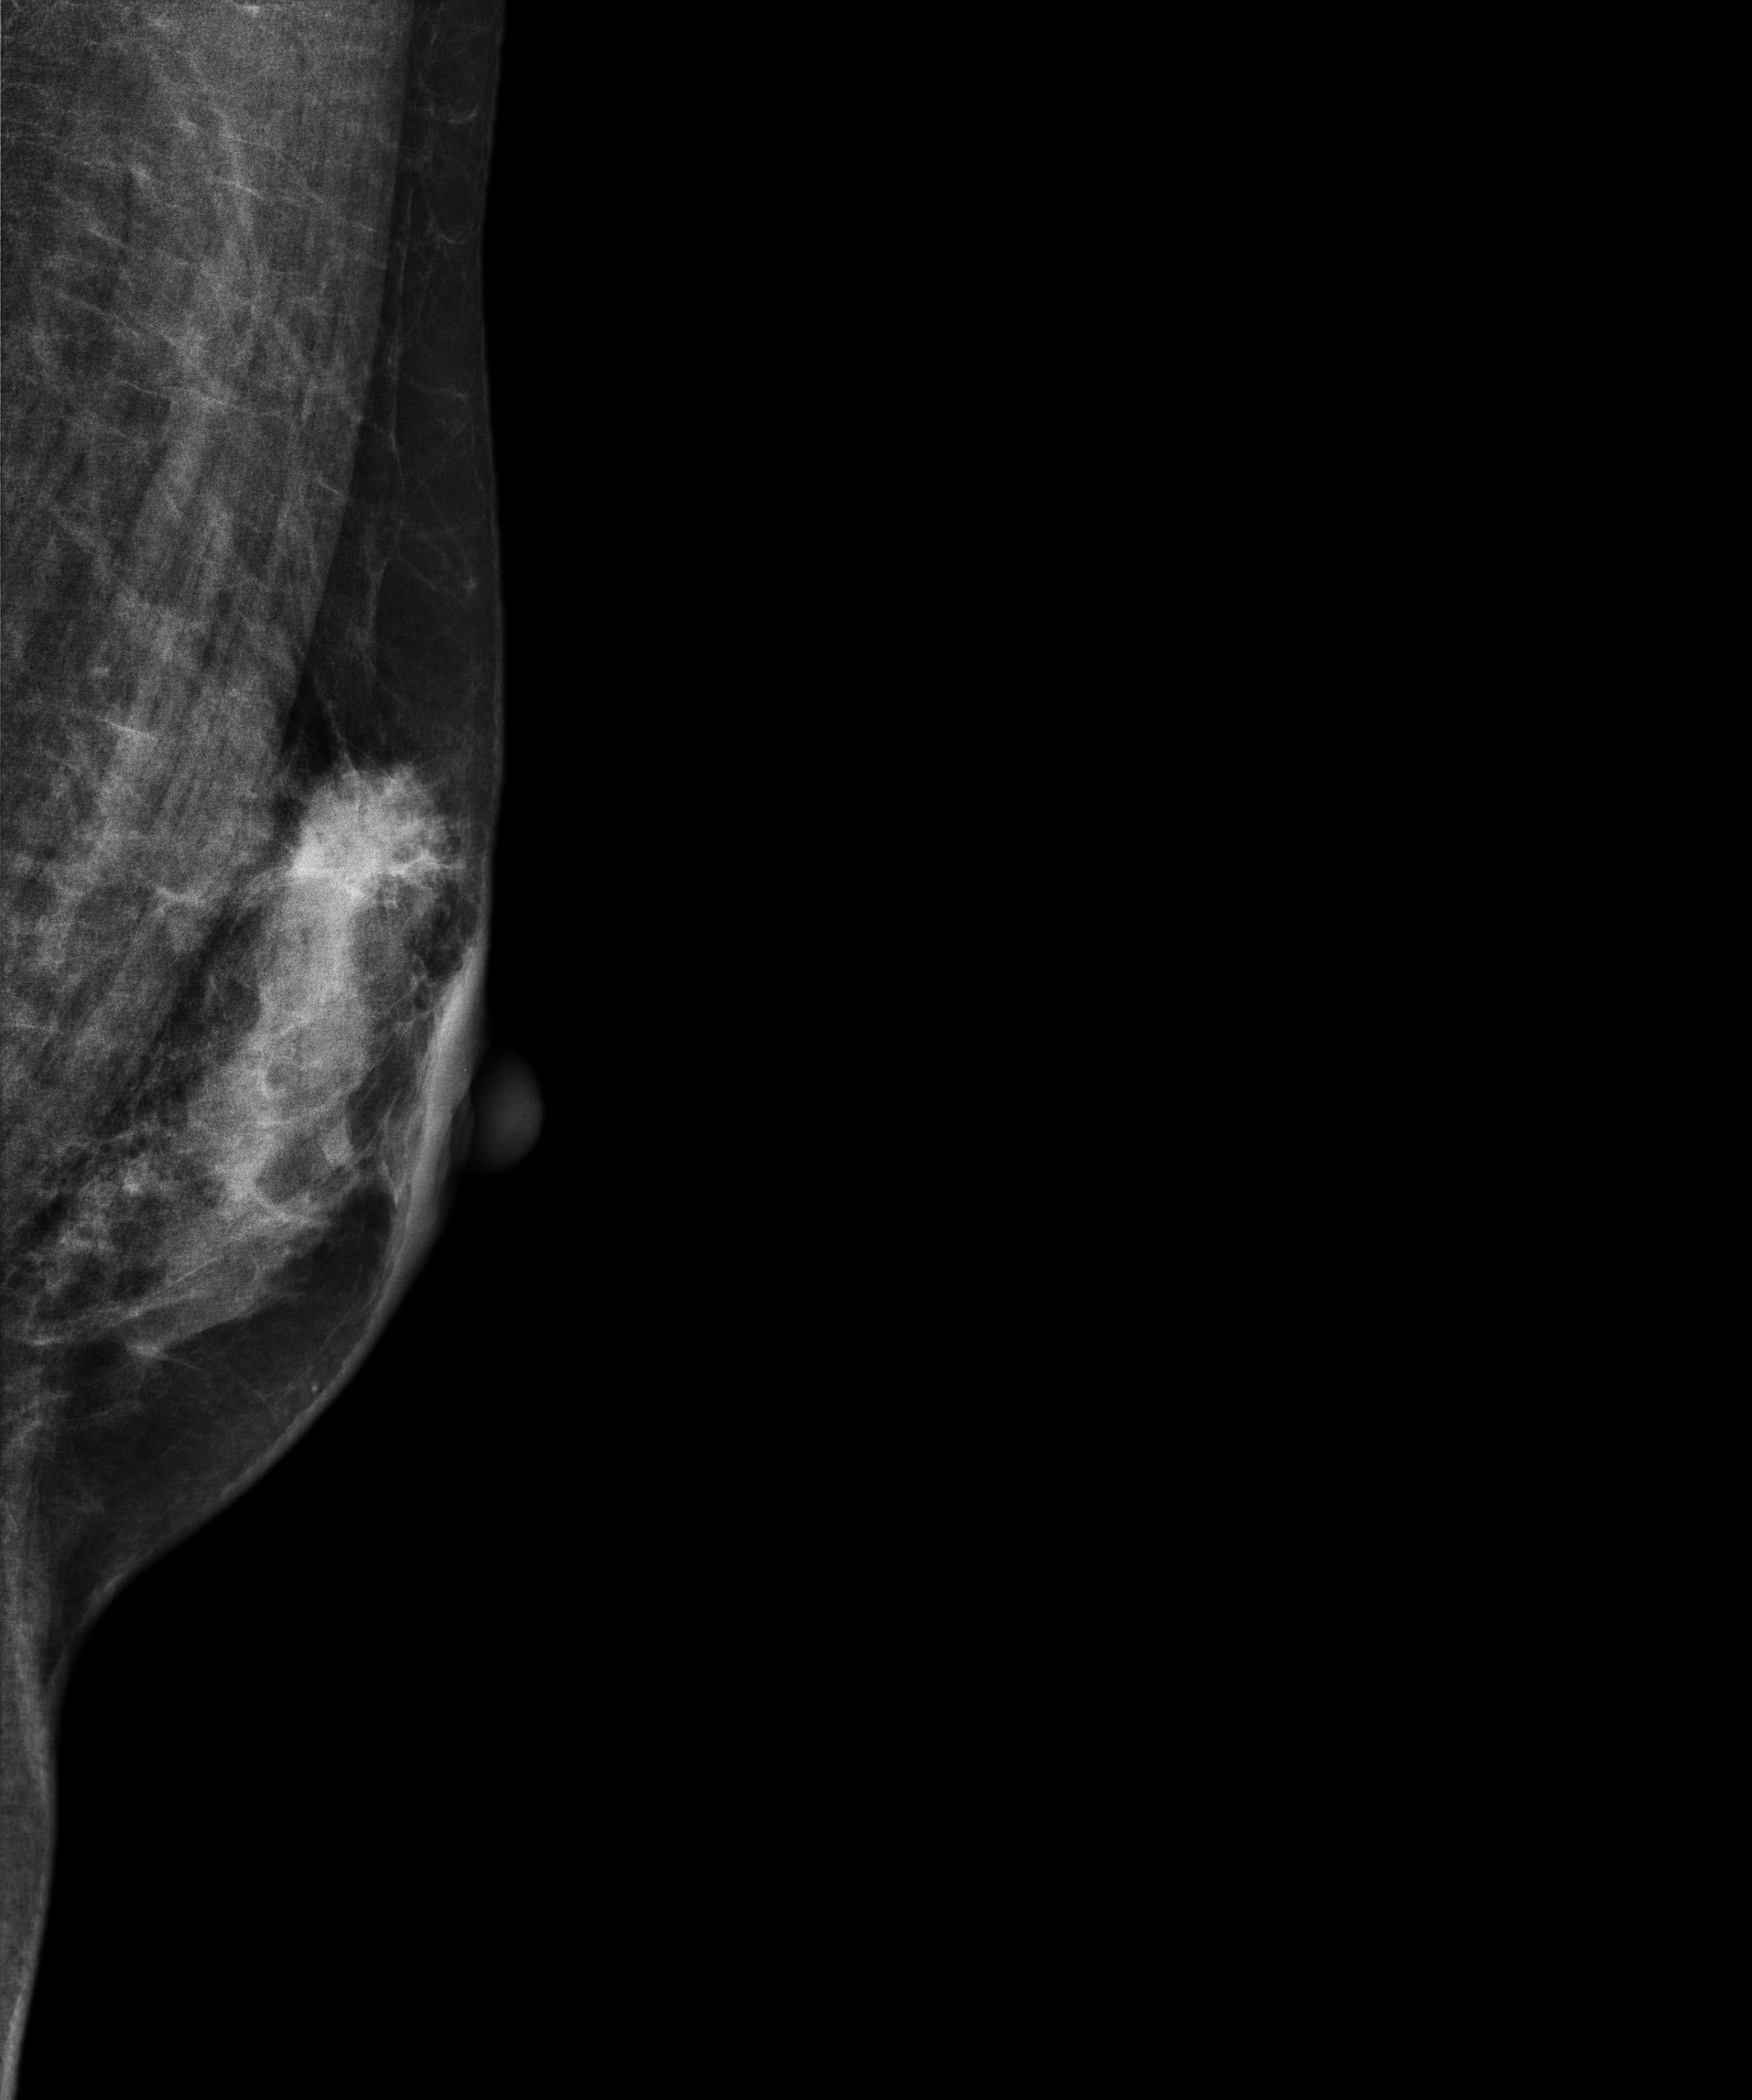
Mammogram — left medio-lateral oblique. Patient age 46.
This breast has a mass, pathology-confirmed malignant. Molecular subtype: luminal B.